CC mammogram of the left breast. 34 y/o patient.
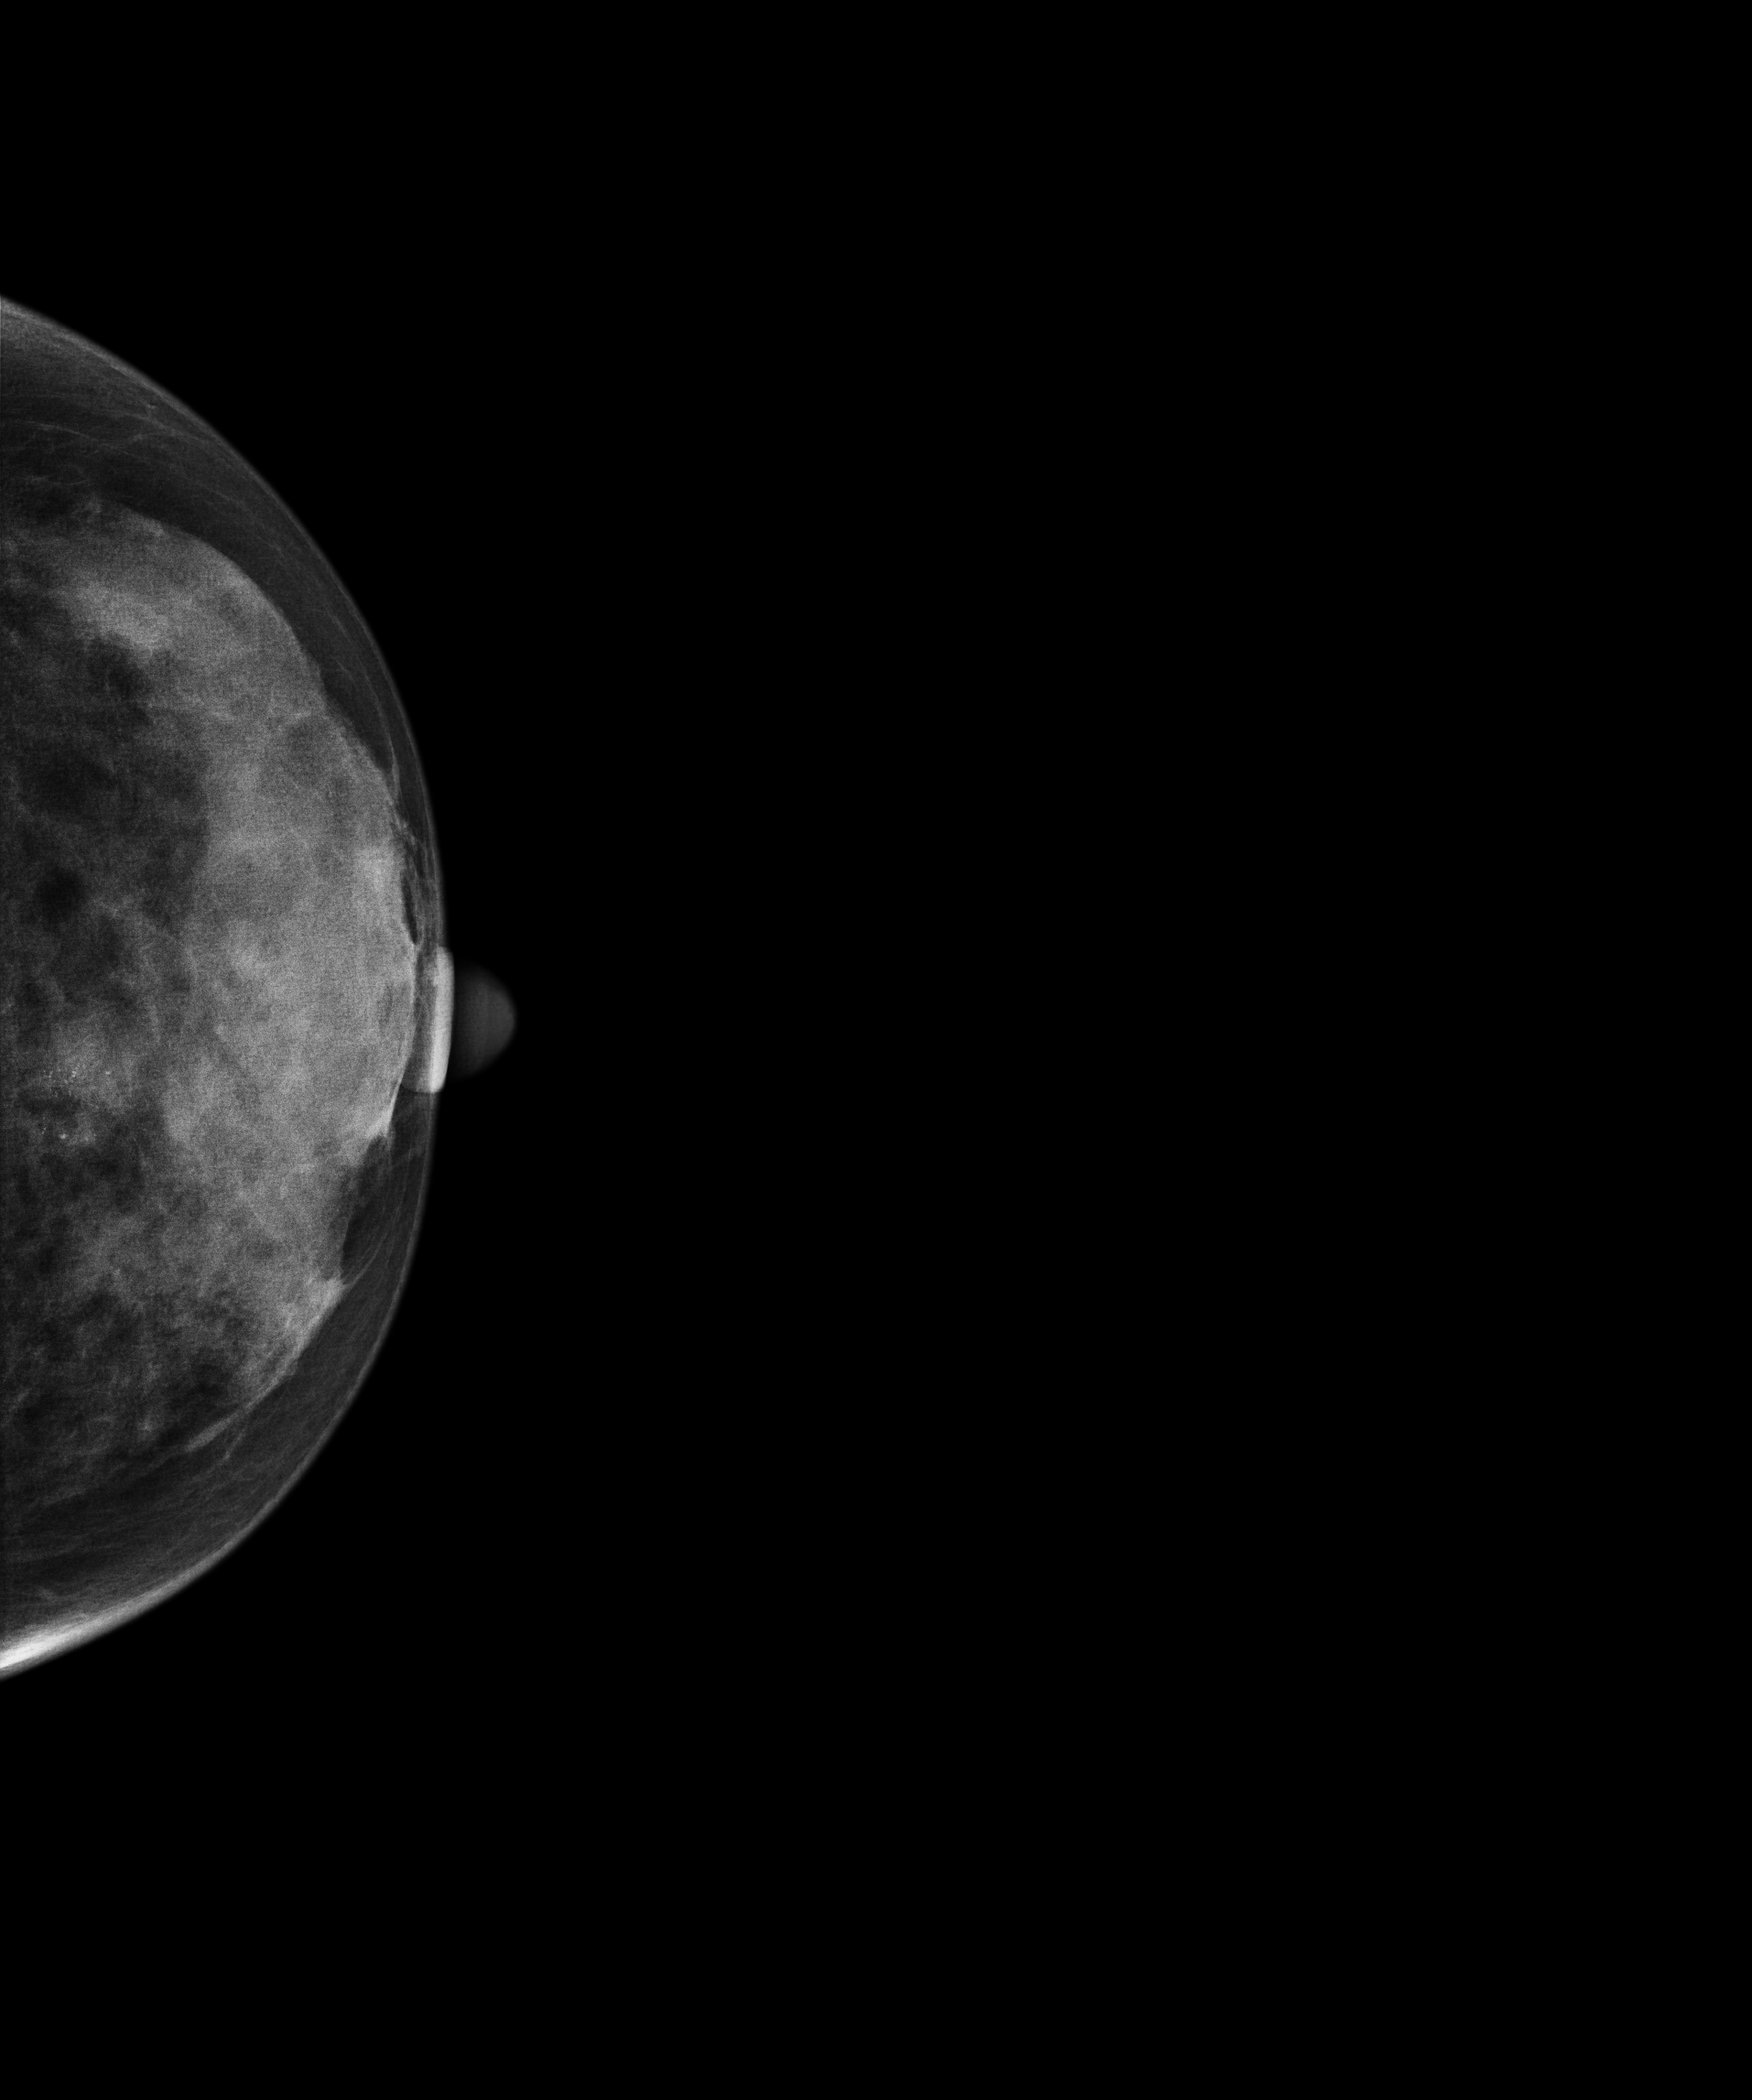
This breast has calcifications, biopsy-confirmed malignant.